Digital mammography. Left breast, MLO projection. 58-year-old patient.
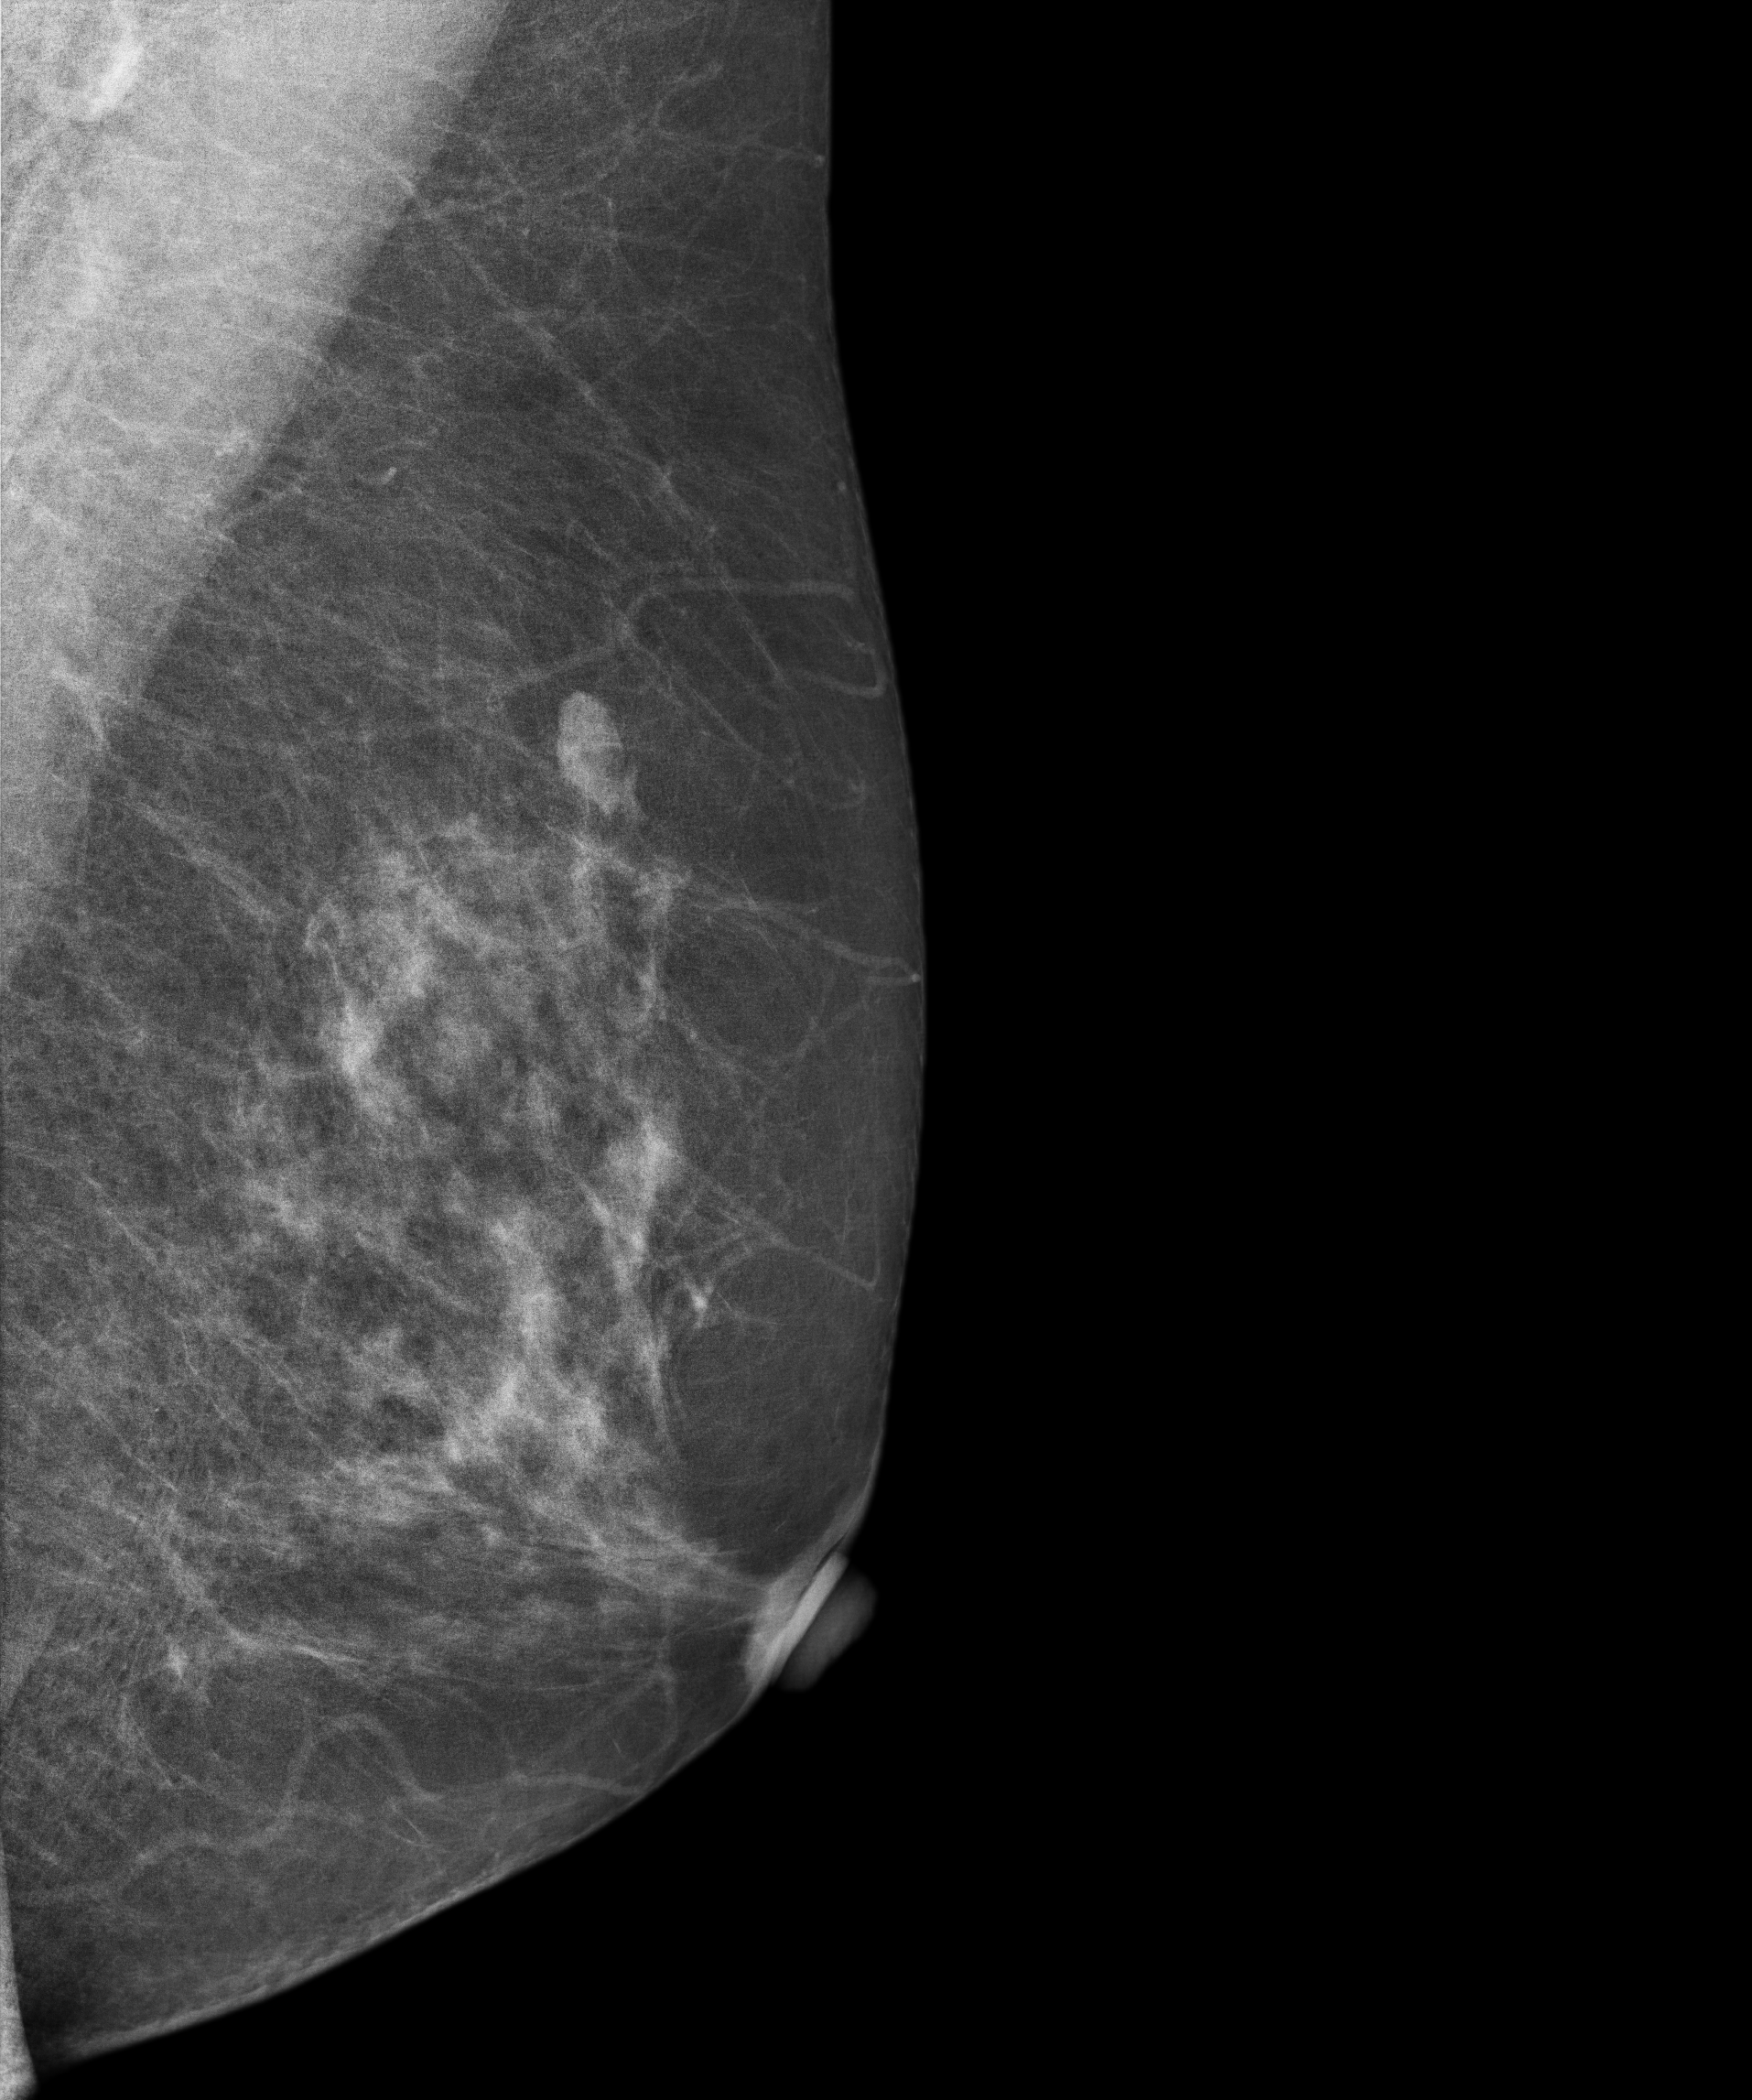
This breast has a mass, biopsy-proven benign.